Left-breast mammogram, medio-lateral oblique. 41-year-old patient.
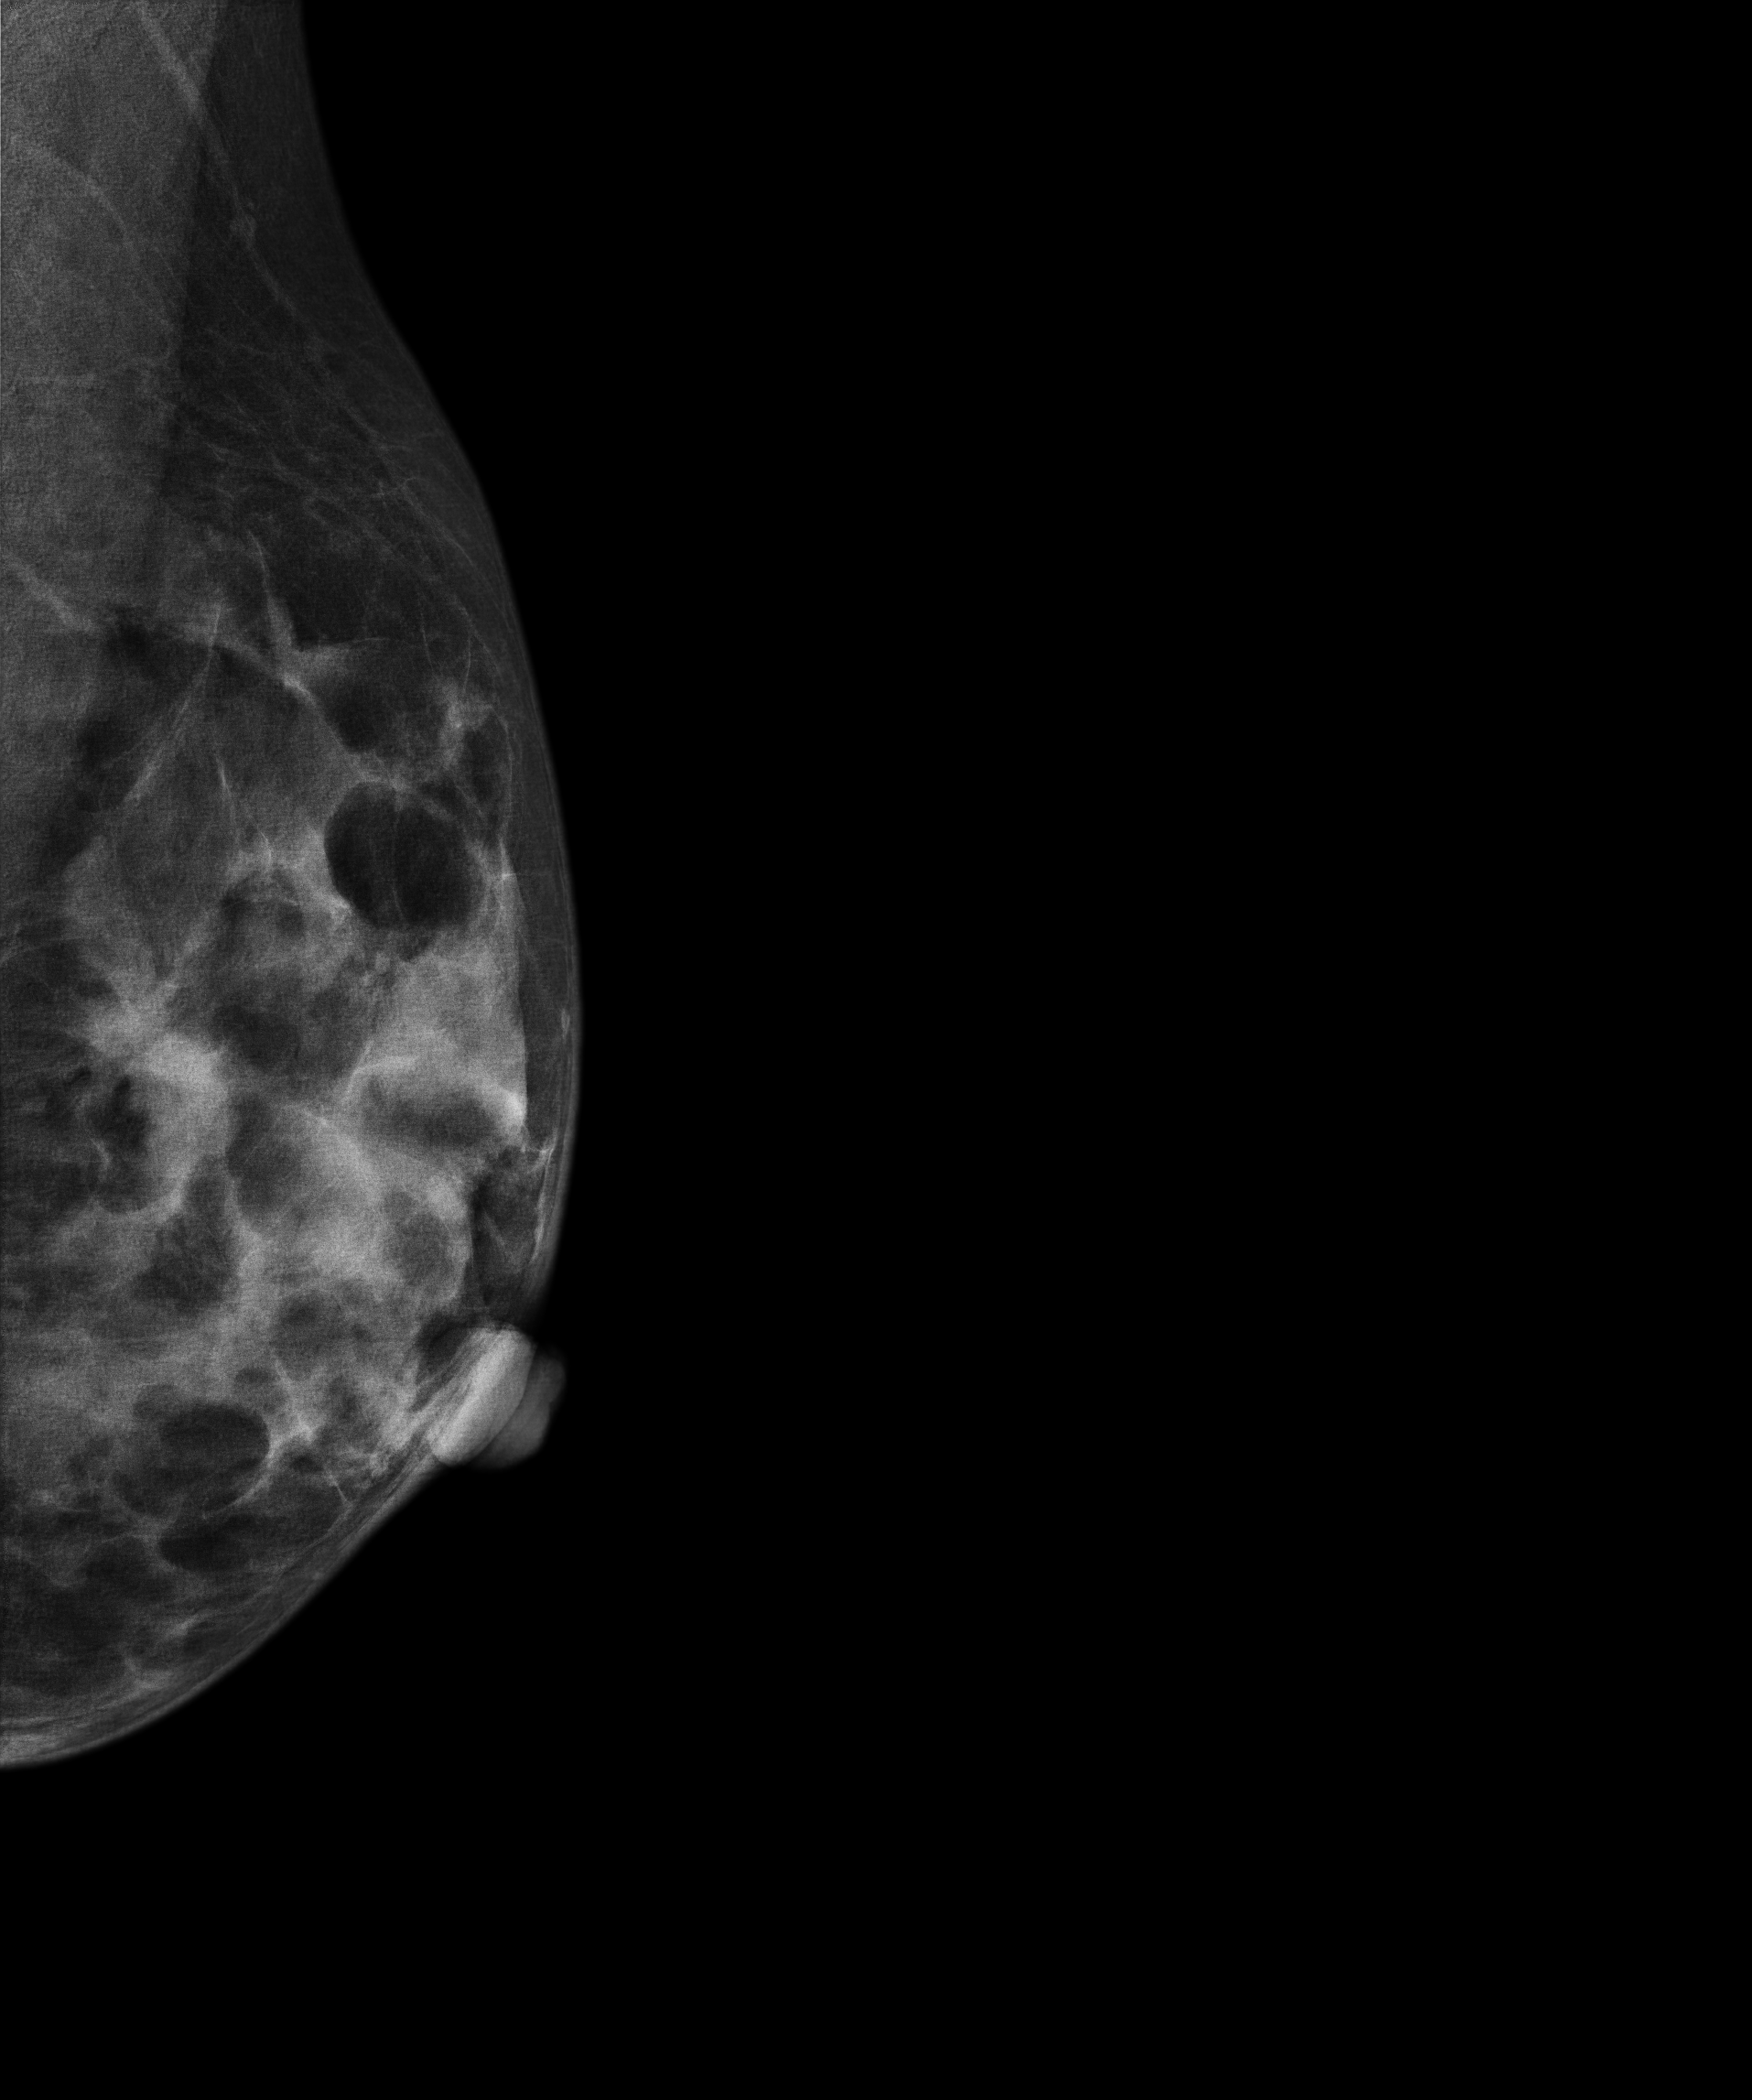
This breast has a mass, pathology-confirmed malignant.